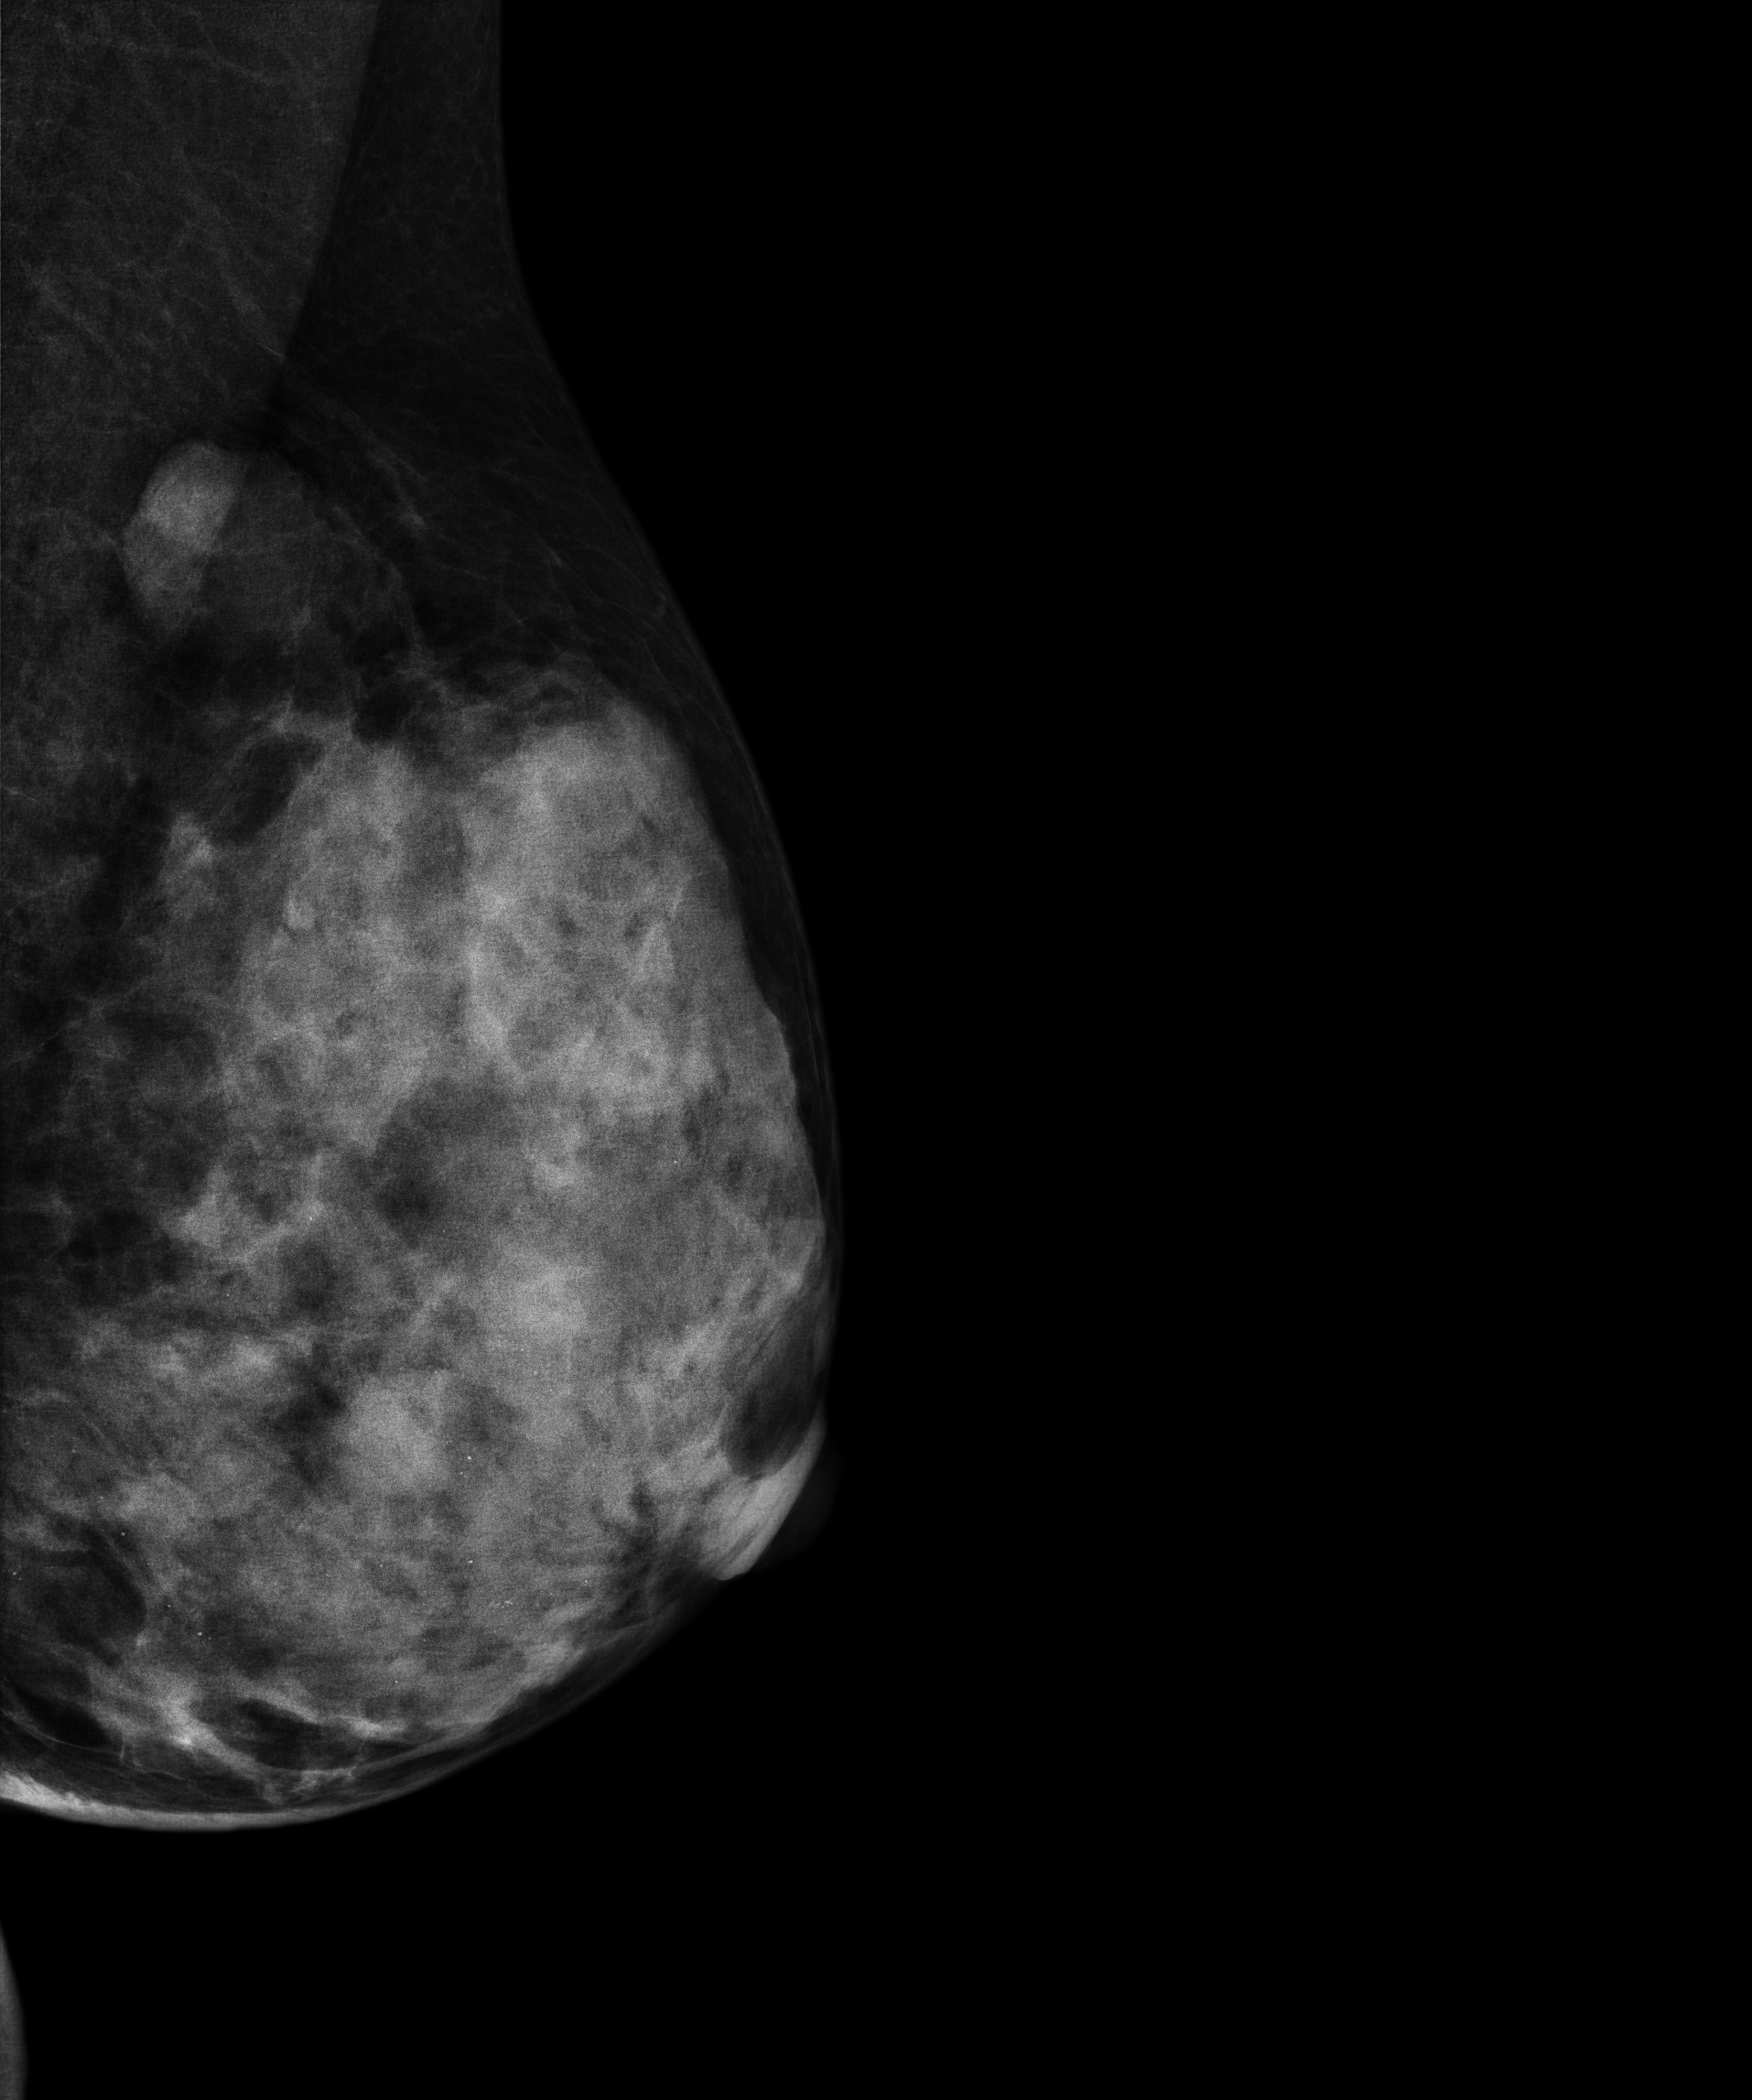
Mammogram, left breast, medio-lateral oblique view. Patient age 44.
This breast has a mass and calcifications, histologically confirmed benign.